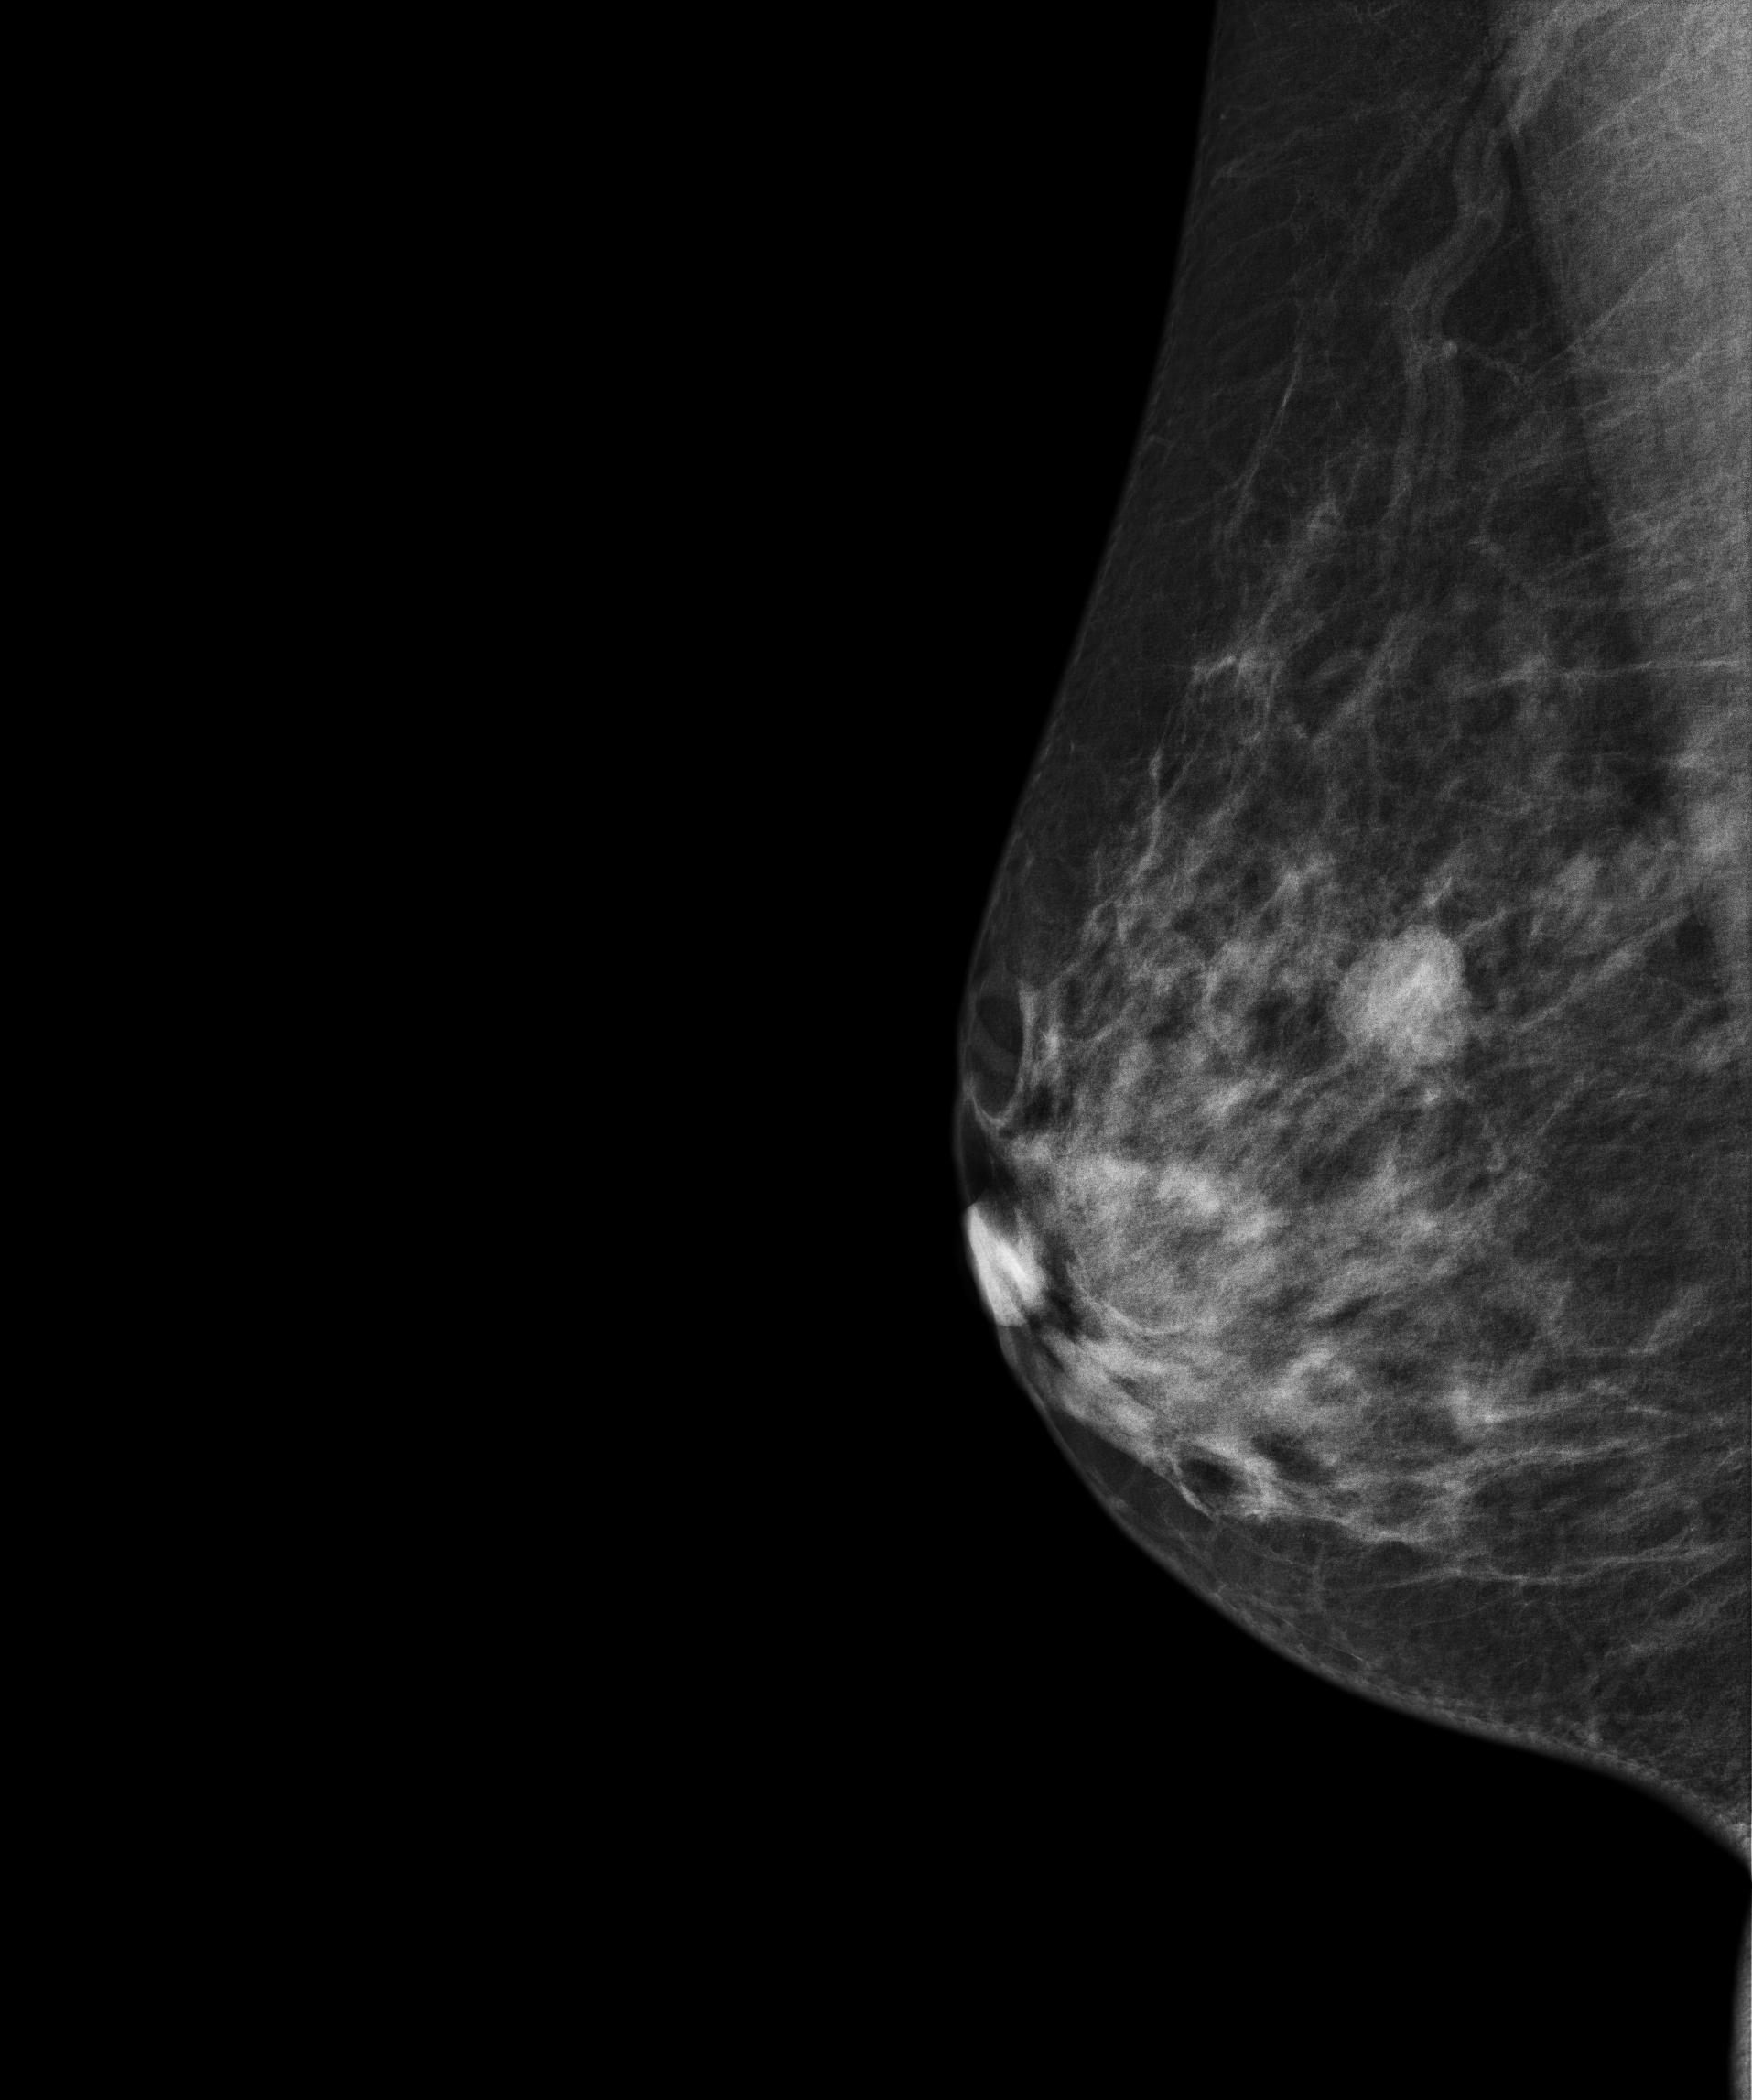
Digital mammography. Right breast, MLO projection. Patient age 44.
This breast has a mass, biopsy-proven benign.